Digital mammography. Right breast, CC projection. Patient age 50.
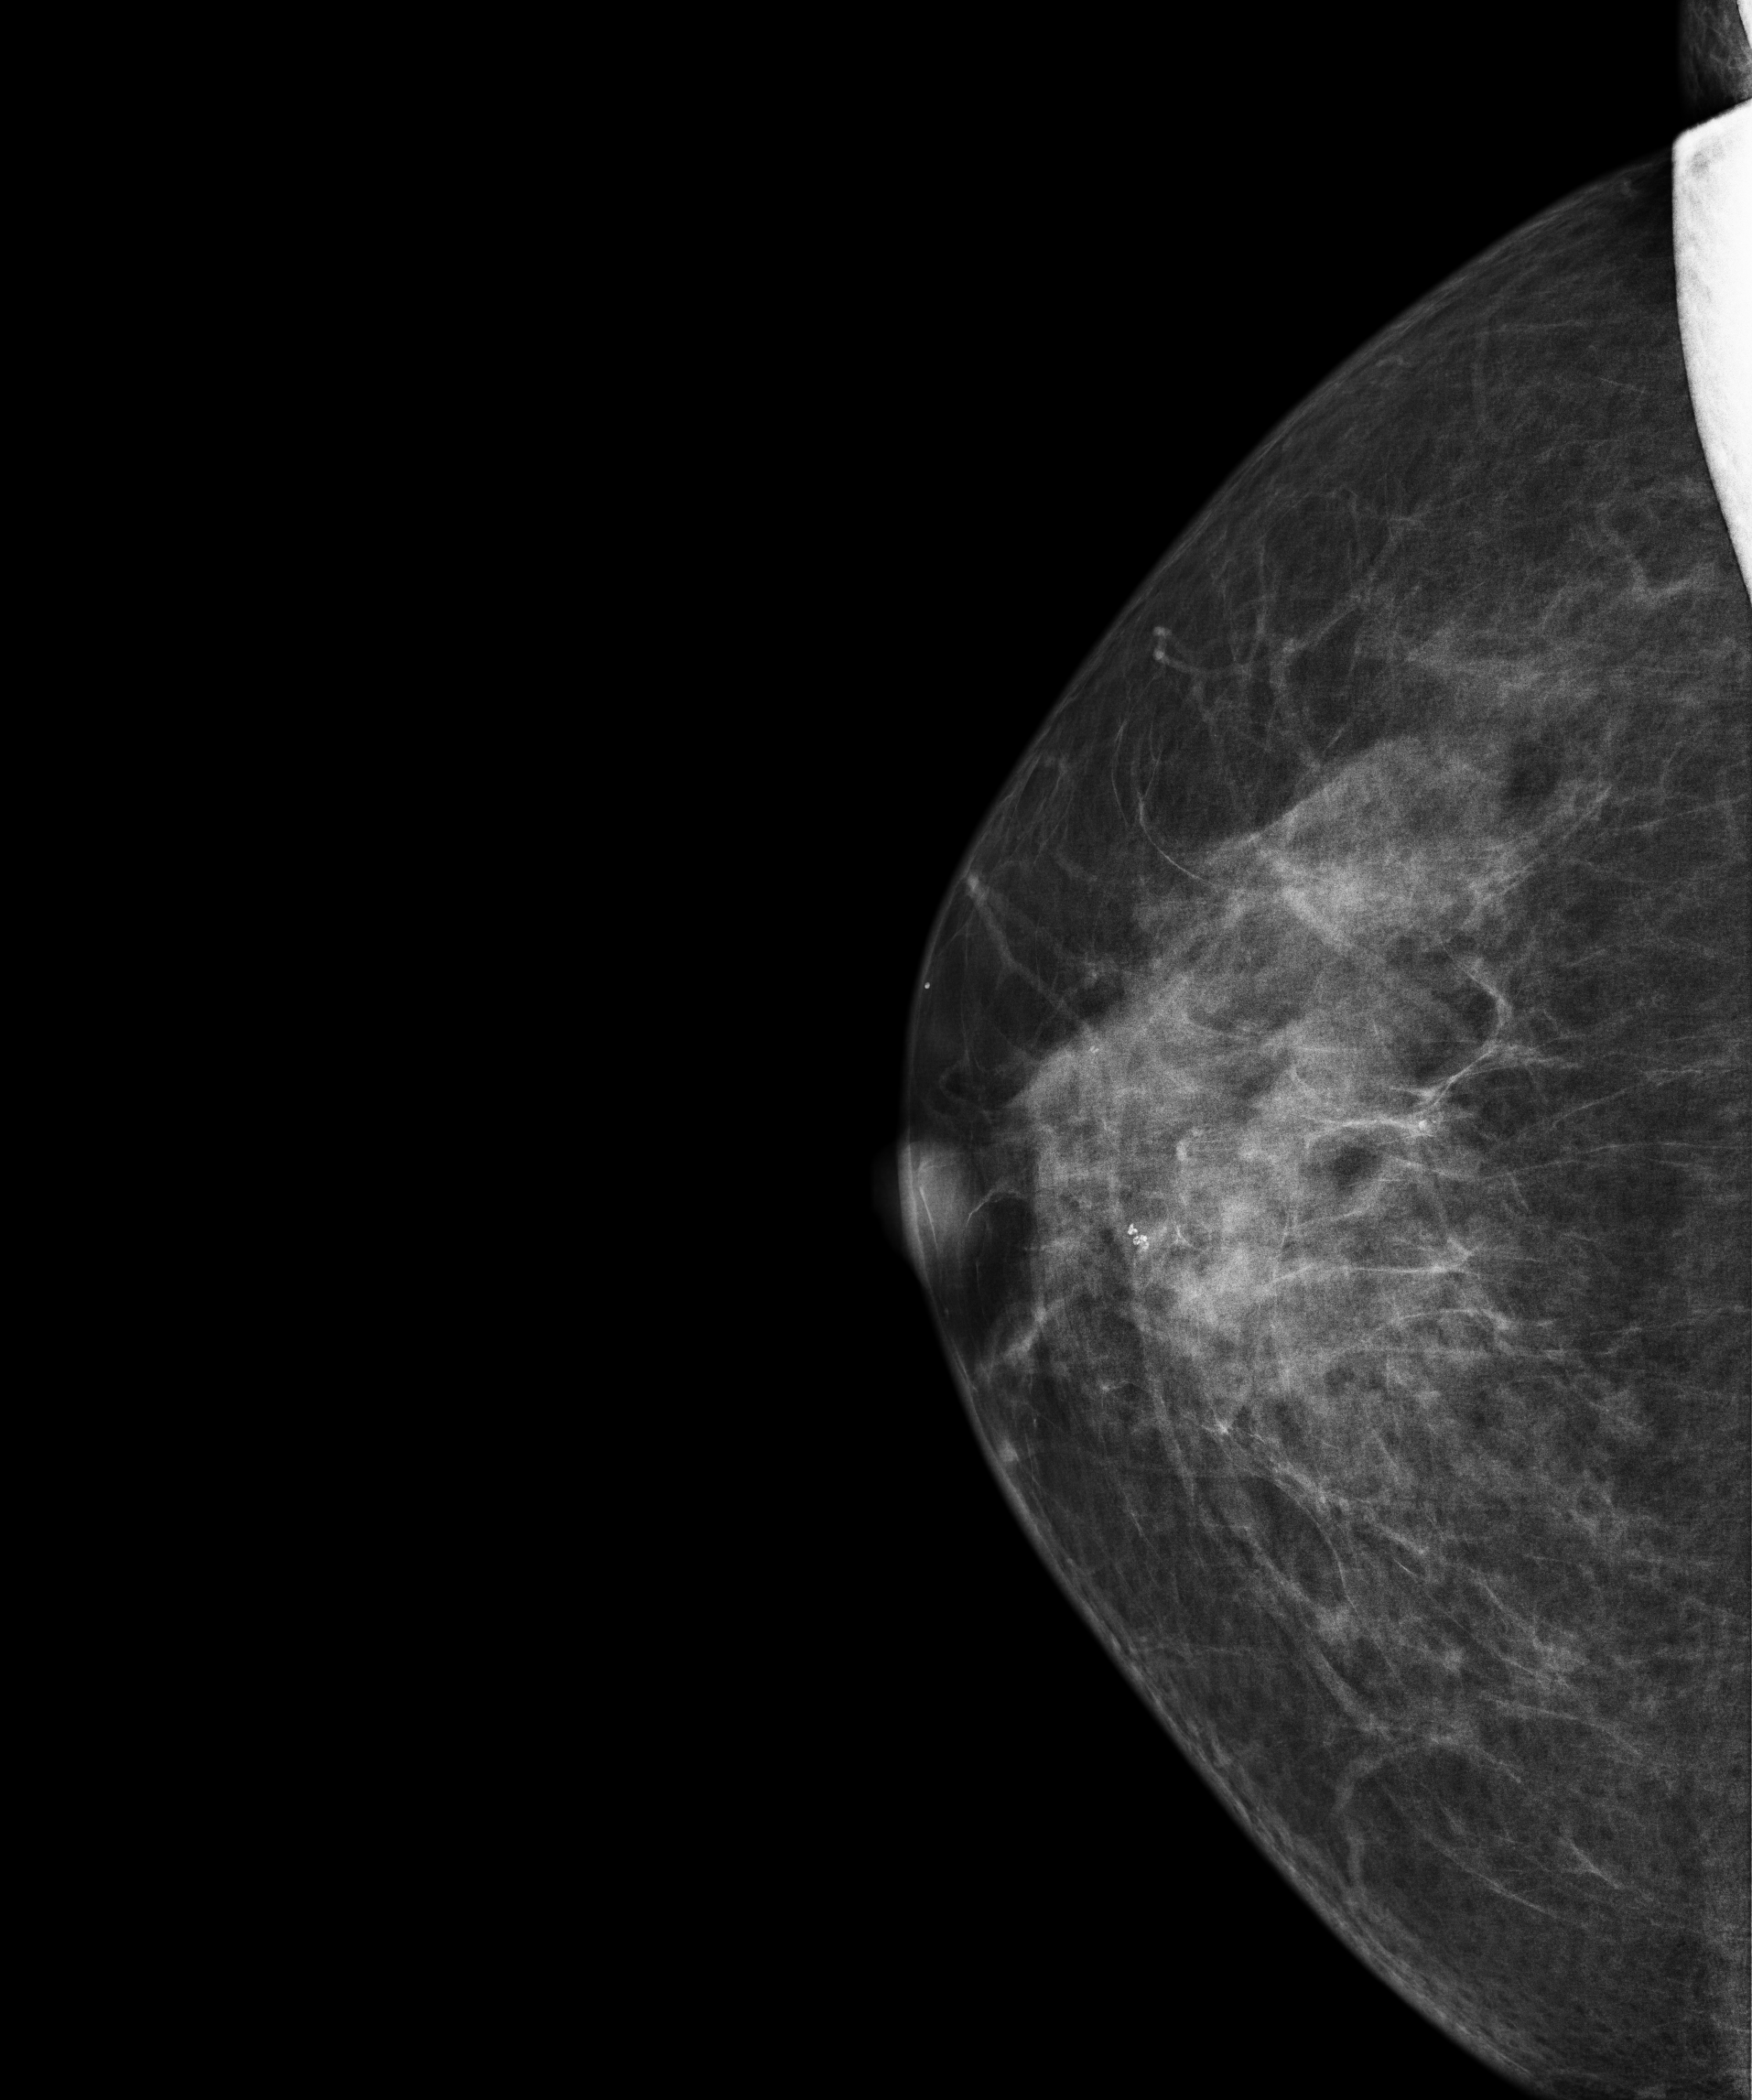
Contralateral breast — no documented abnormality on this side.